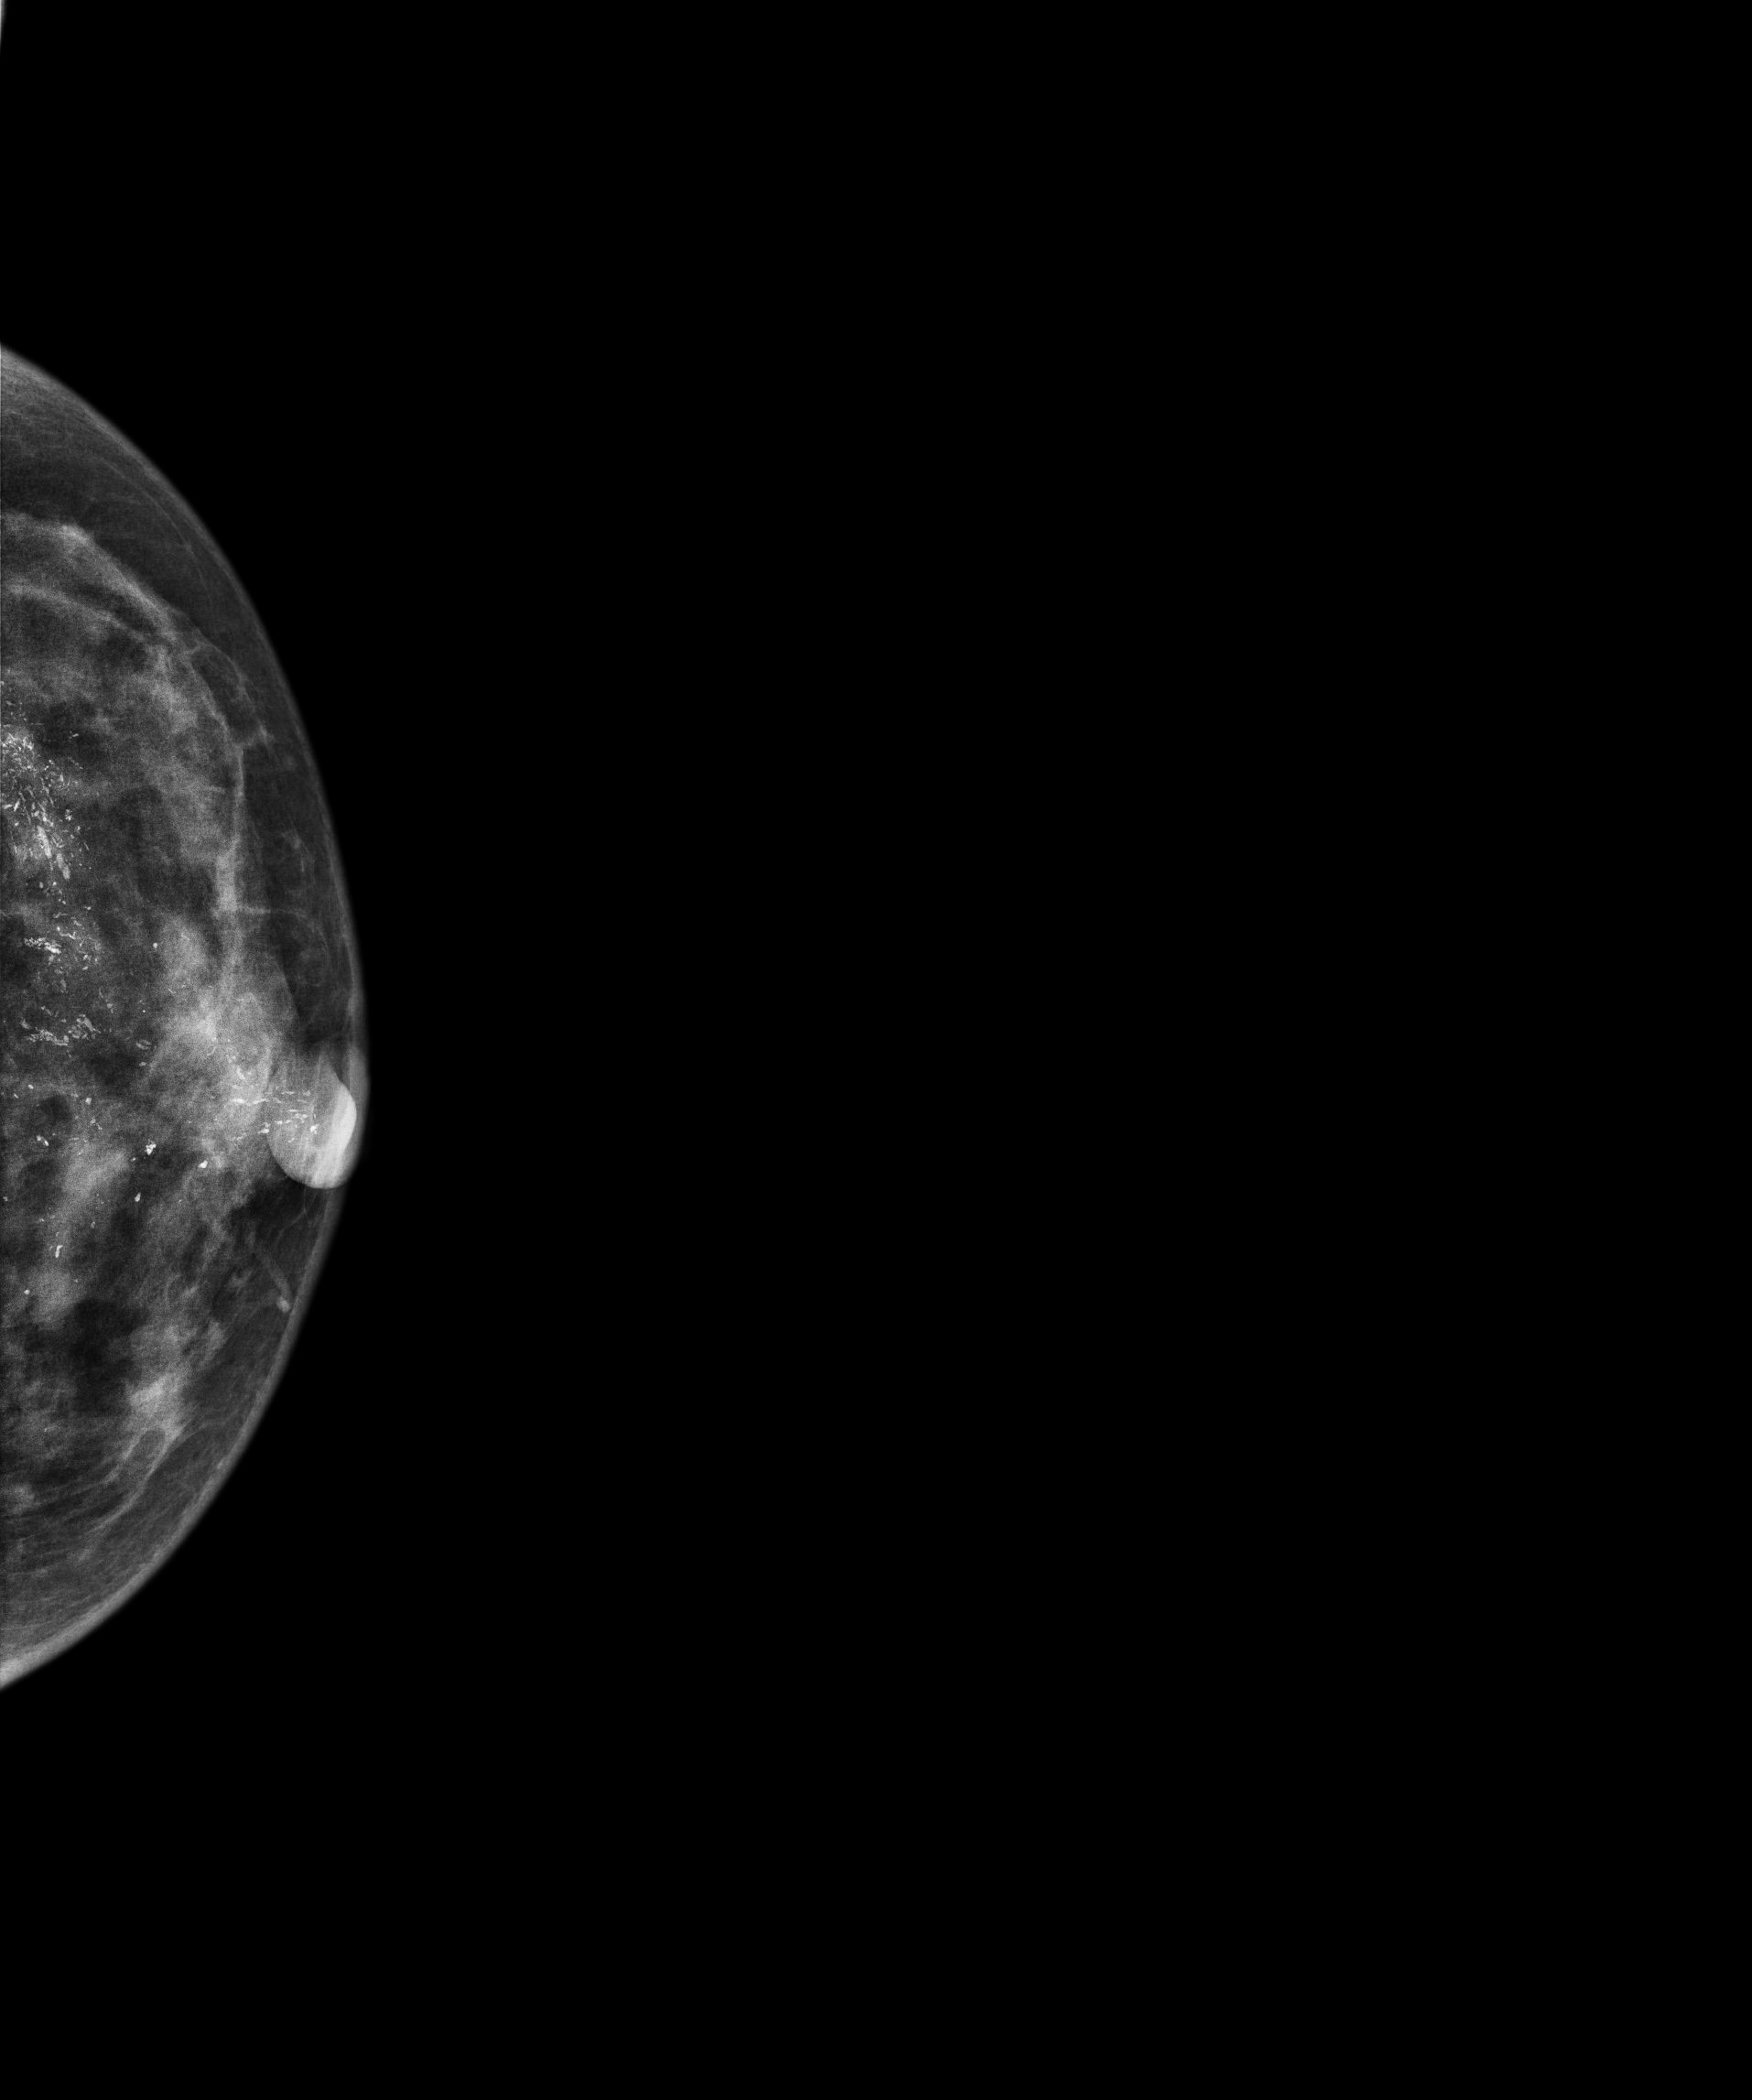
Left-breast mammogram, cranio-caudal. Patient age 58.
This breast has calcifications, biopsy-confirmed malignant. Molecular subtype: HER2-enriched.